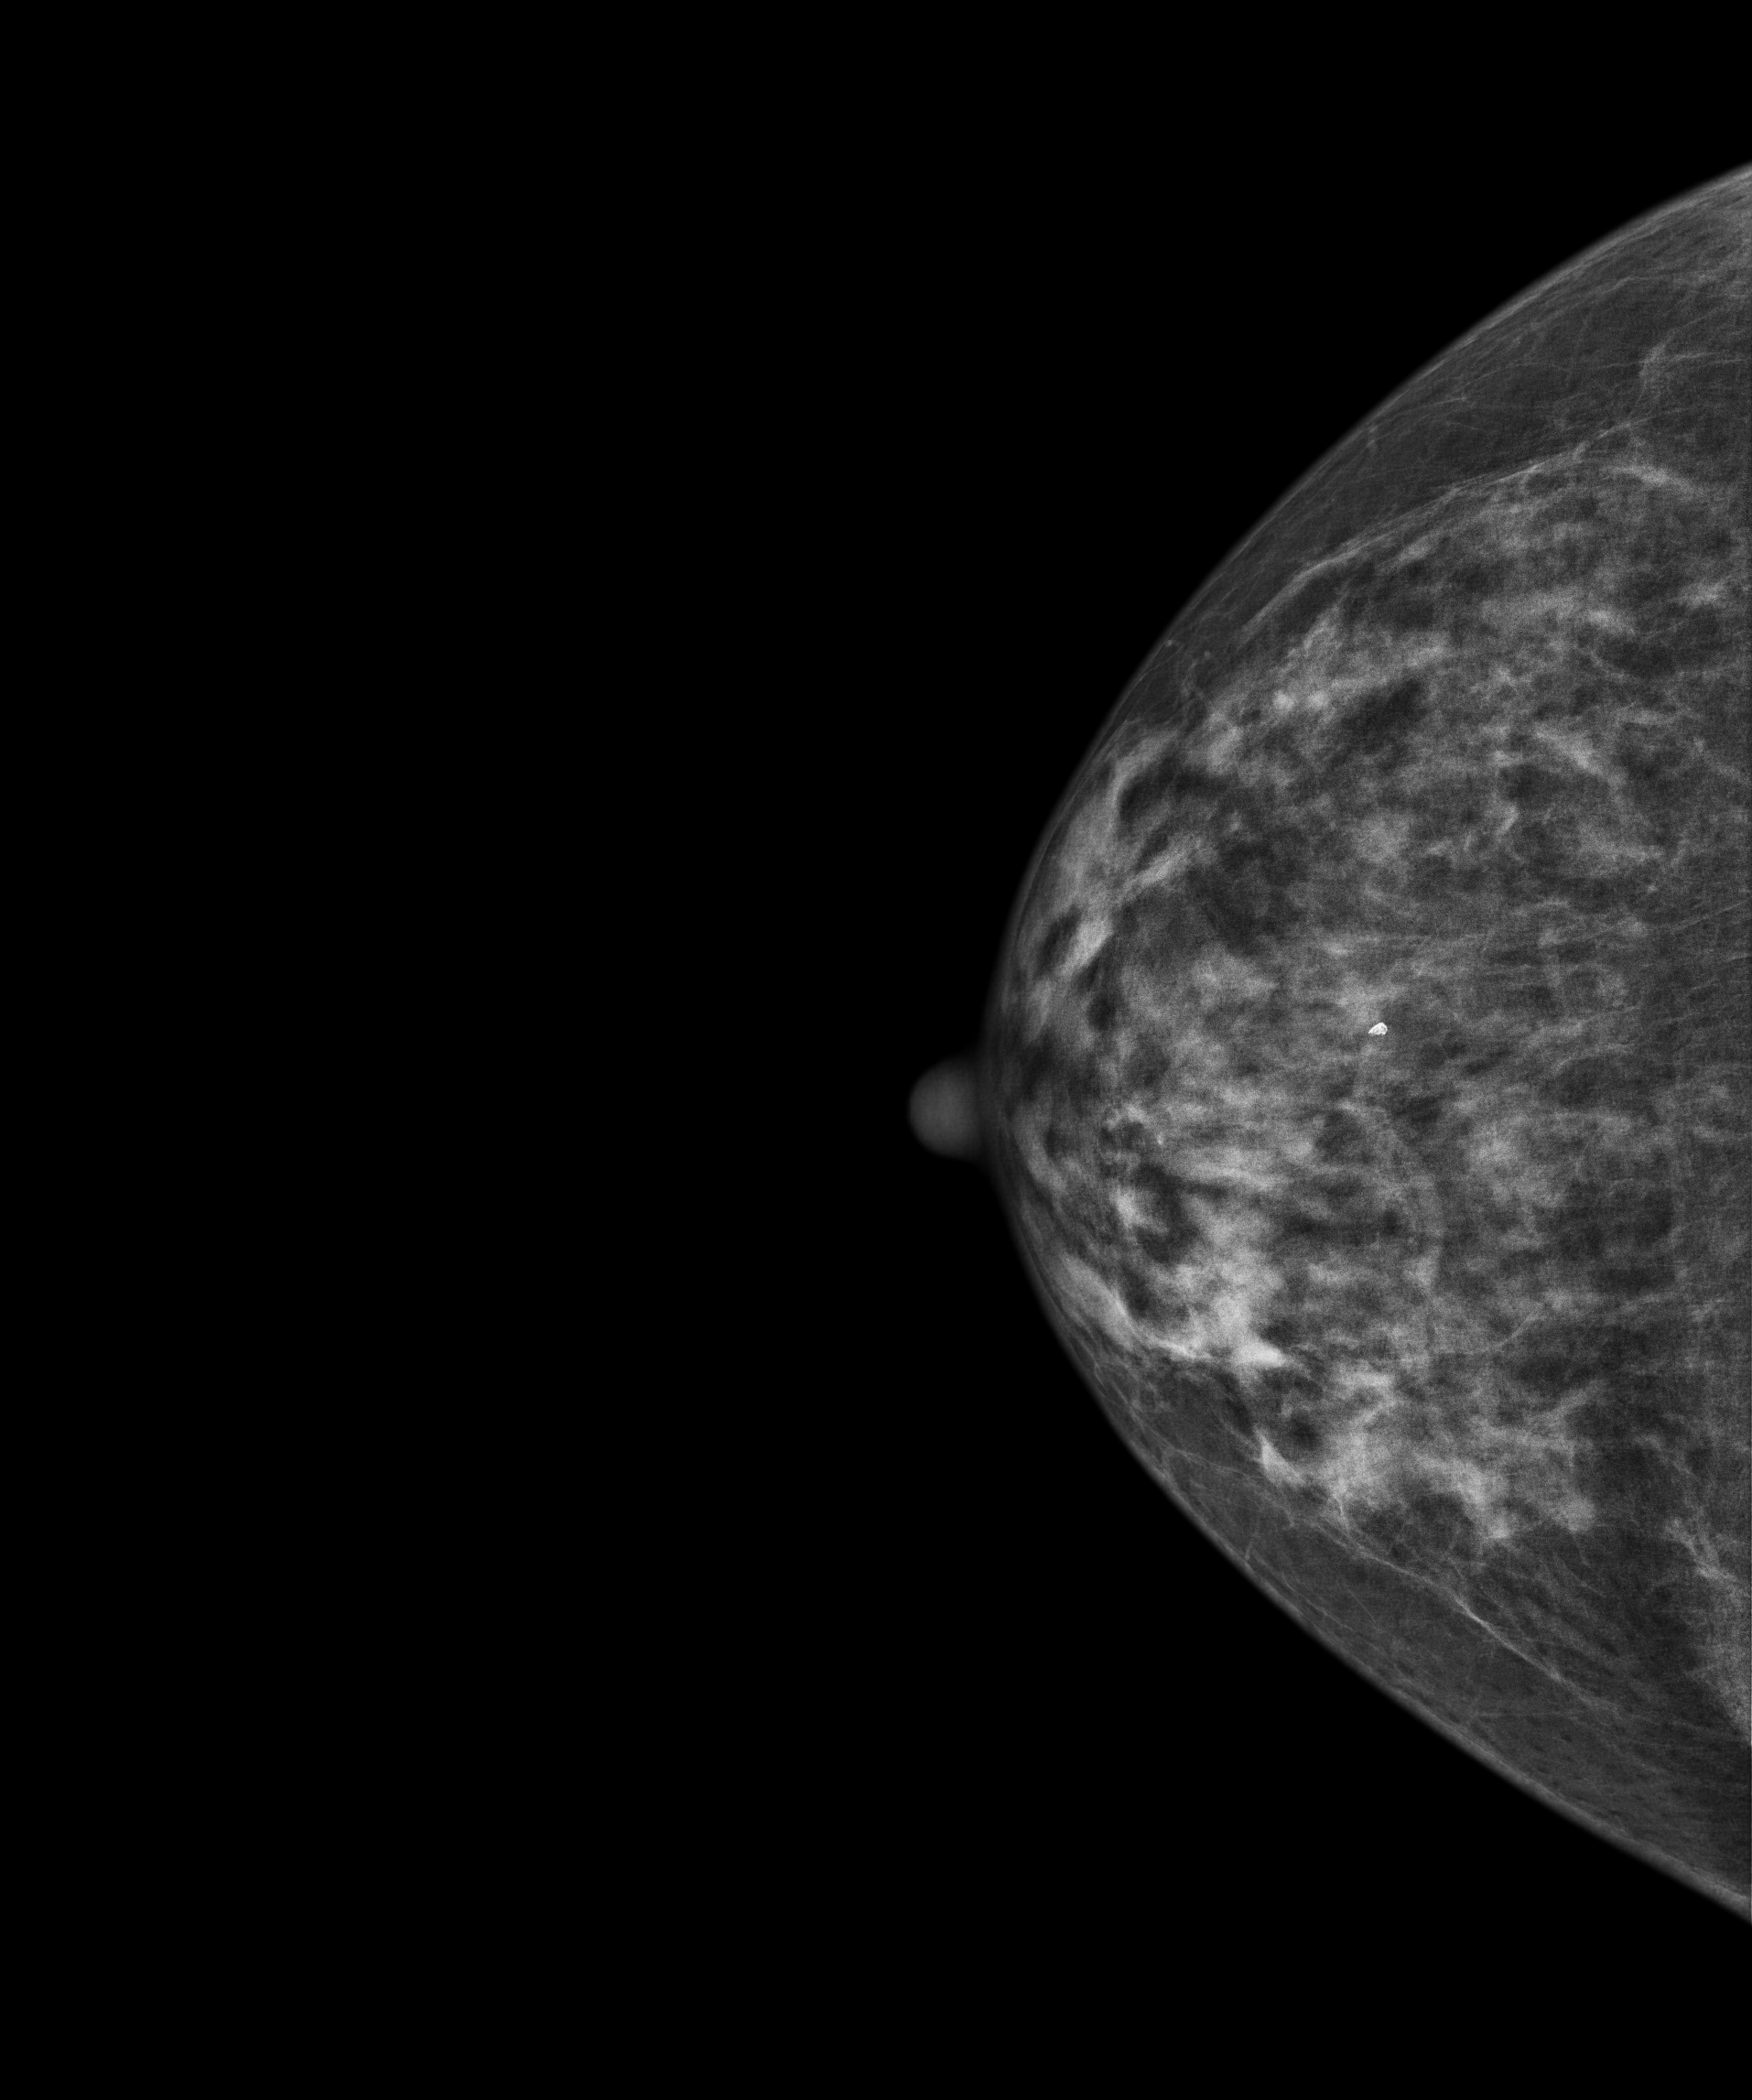
Mammogram, right breast, CC view. 61-year-old patient.
Contralateral breast — no documented abnormality on this side.